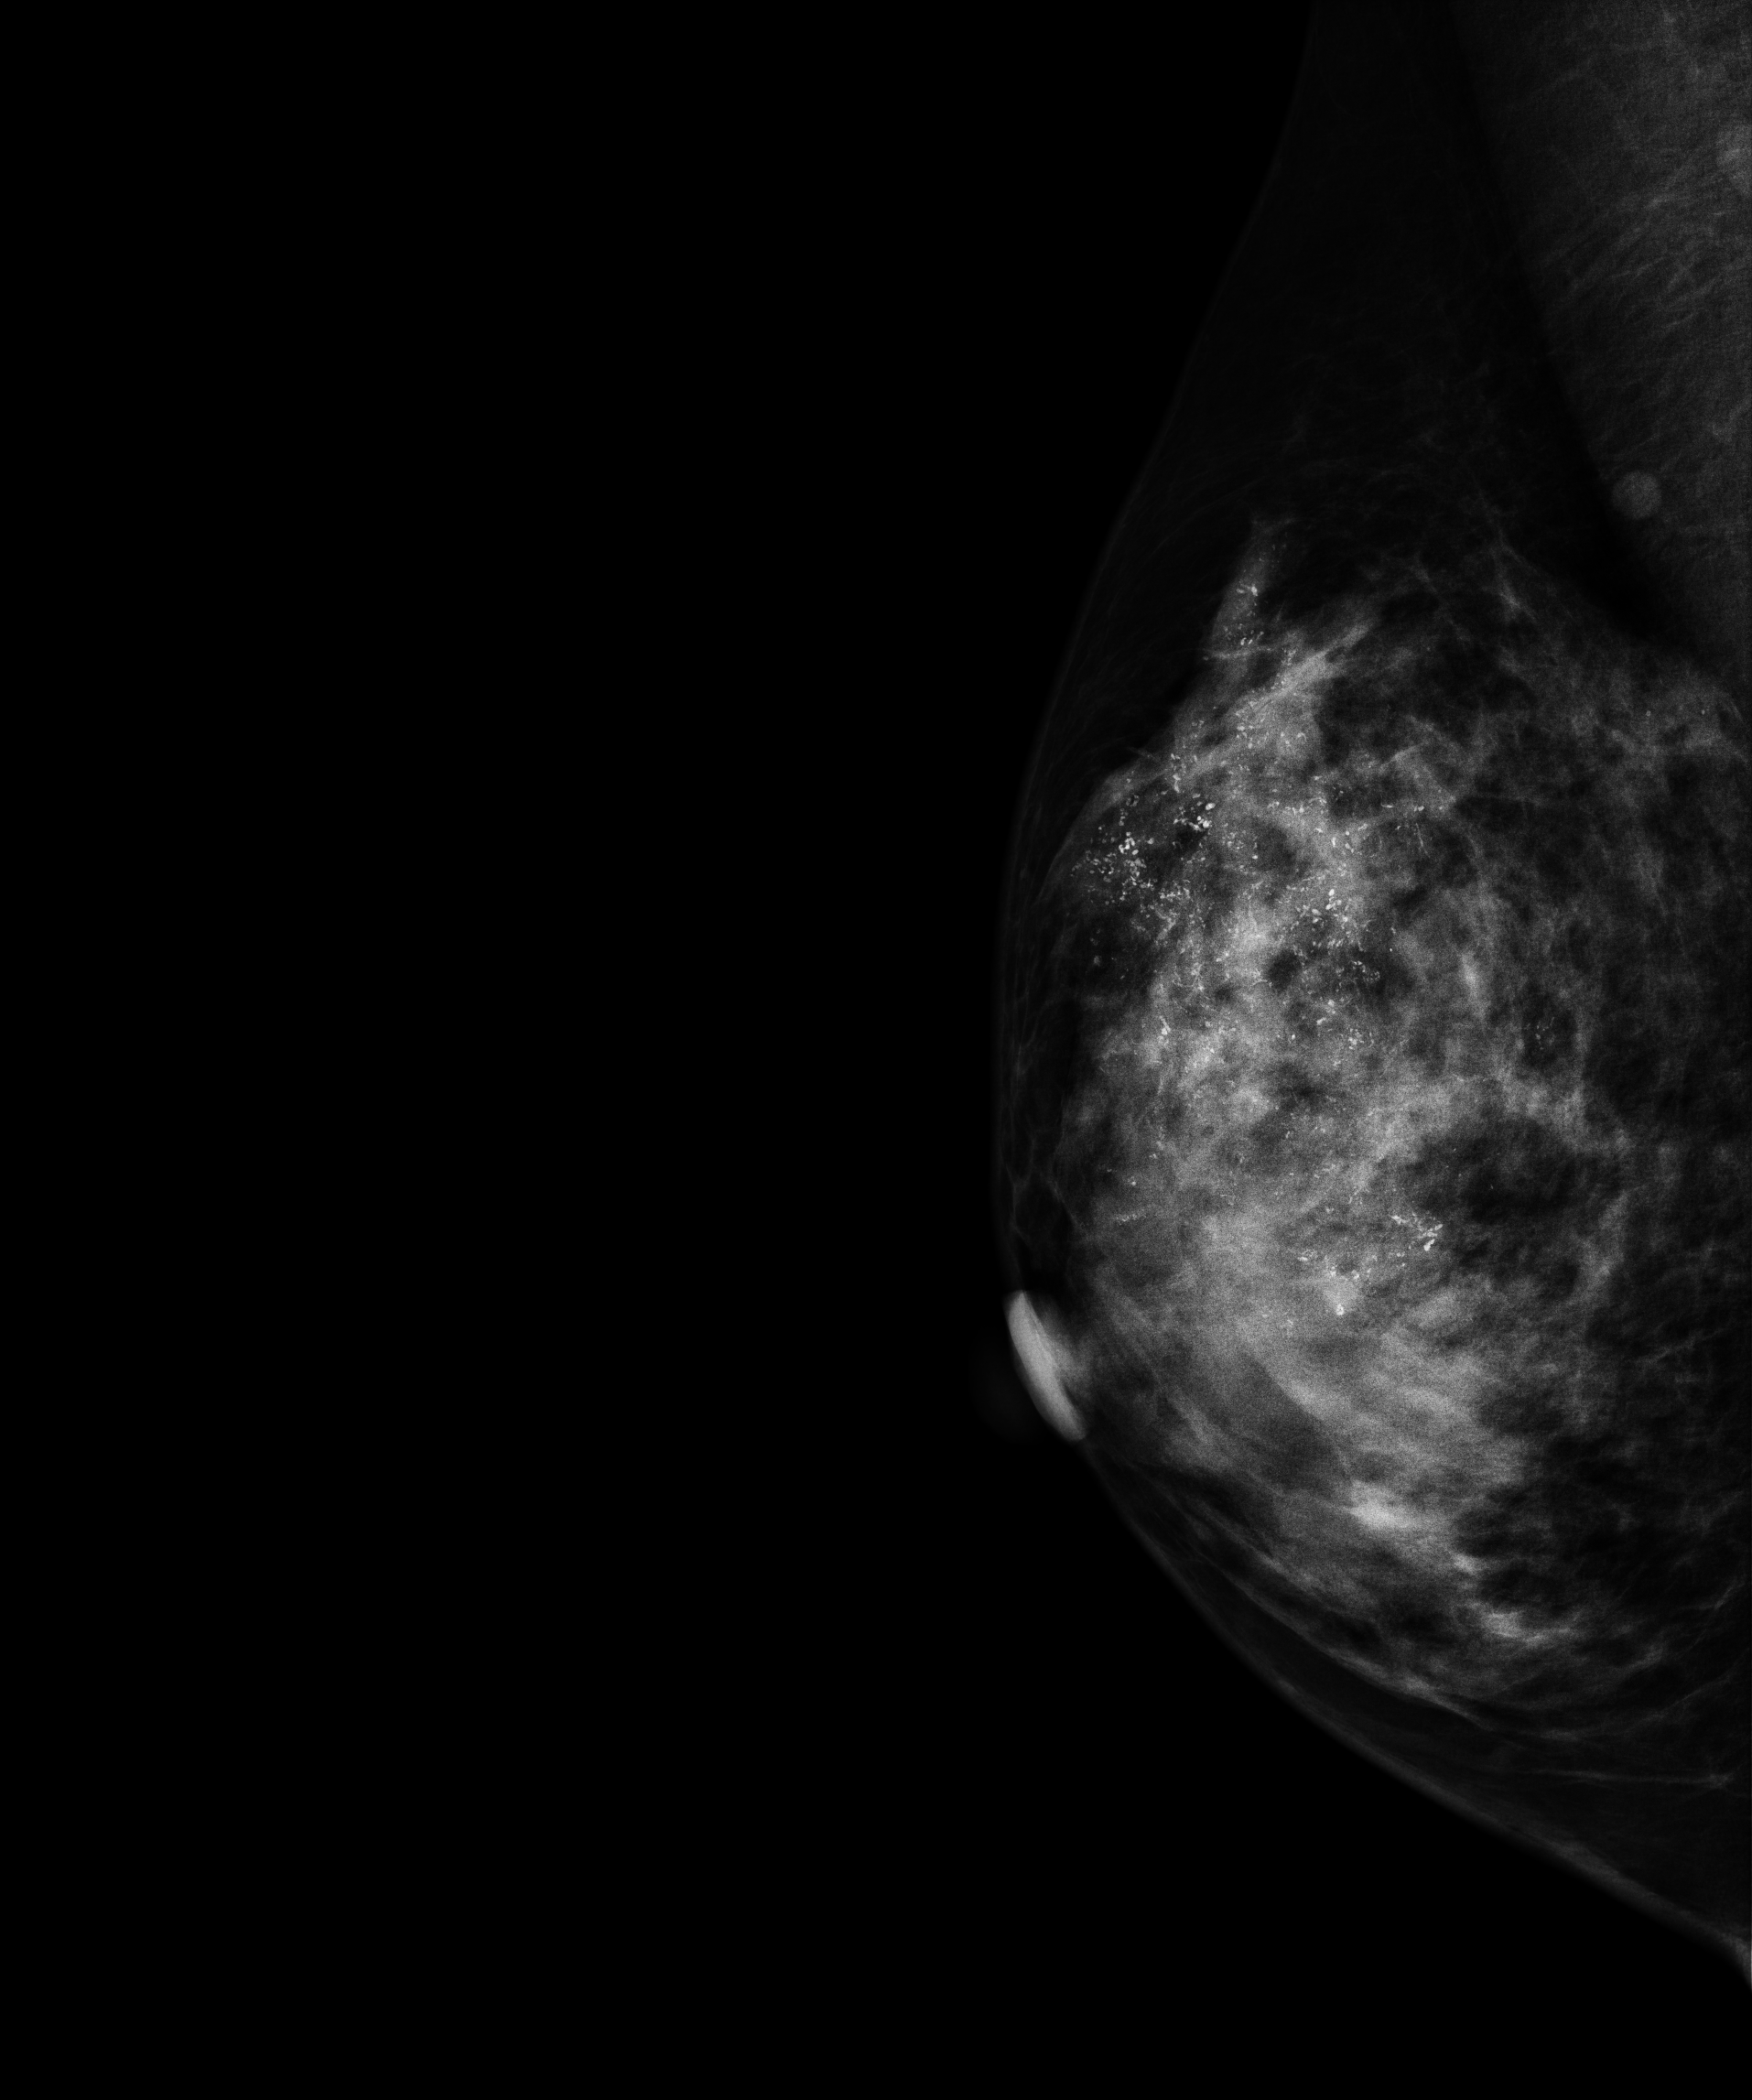
Mammogram, right breast, medio-lateral oblique view. 59 y/o patient.
This breast has calcifications, biopsy-proven malignant.